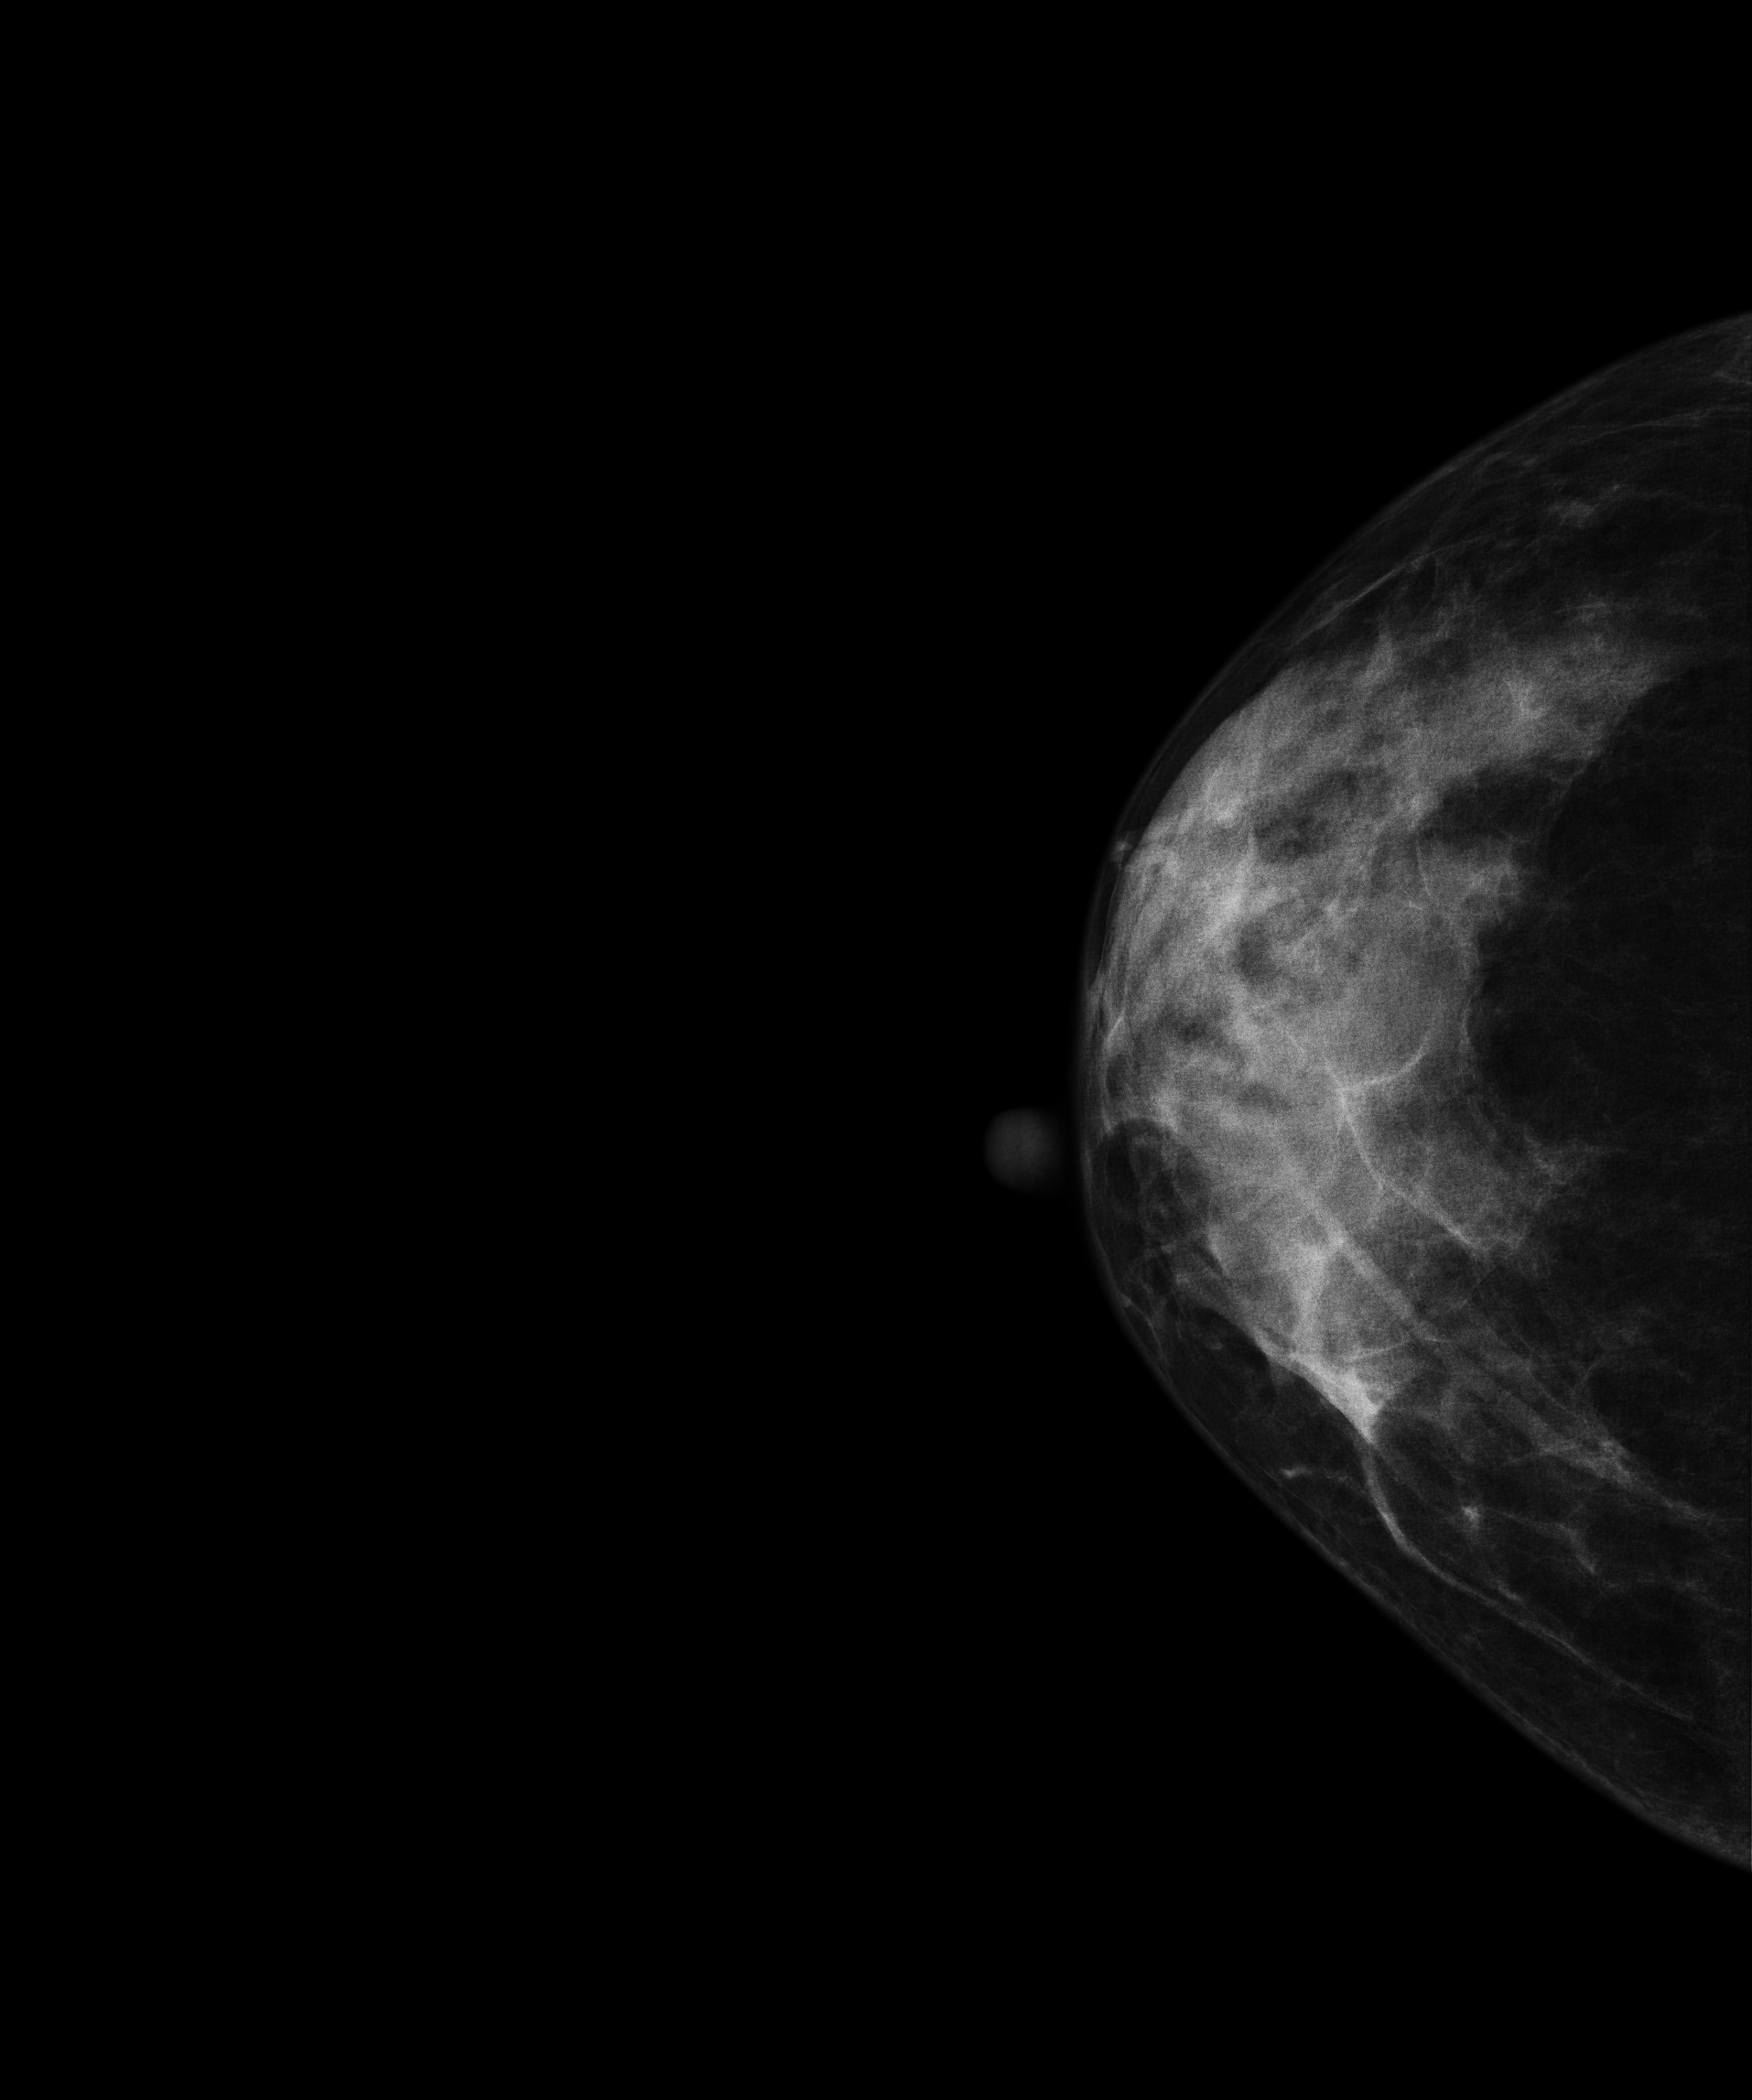
Cranio-caudal mammogram of the right breast. 55 y/o patient.
Contralateral breast — no documented abnormality on this side.